Mammogram, left breast, CC view. 54 y/o patient.
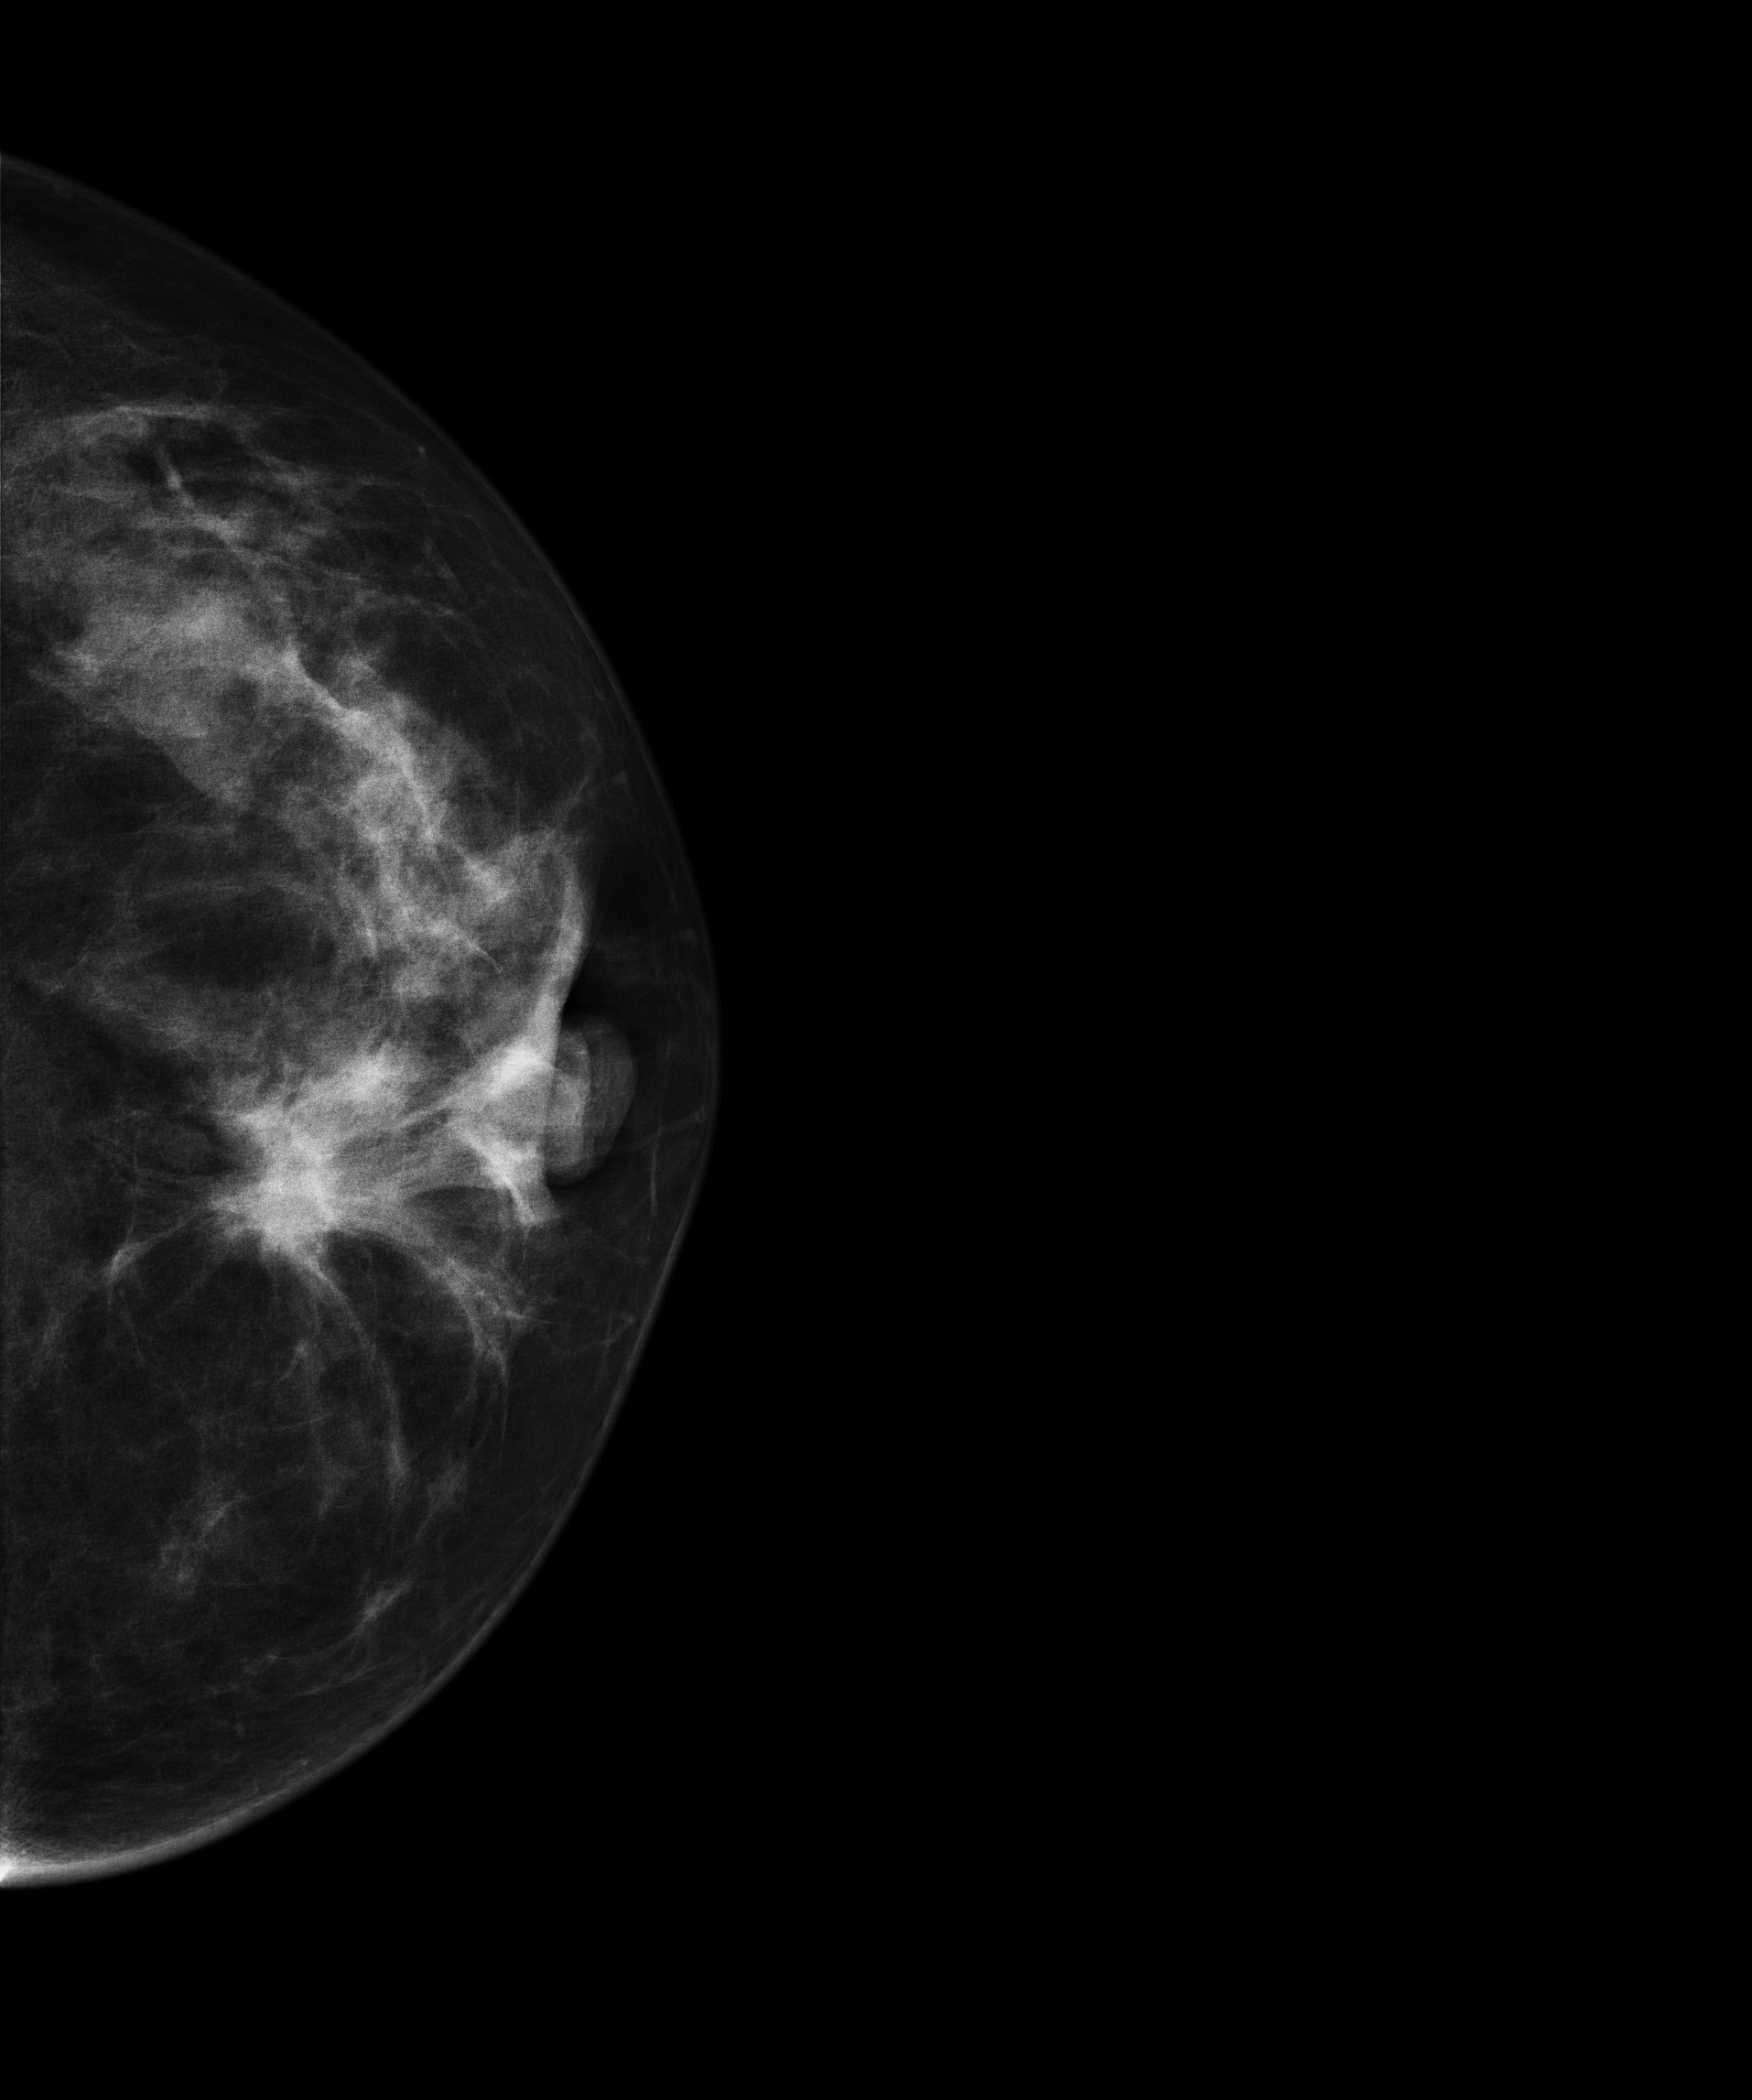
This breast has a mass, pathology-confirmed malignant. Molecular subtype: luminal B.